MLO mammogram of the left breast. 36-year-old patient.
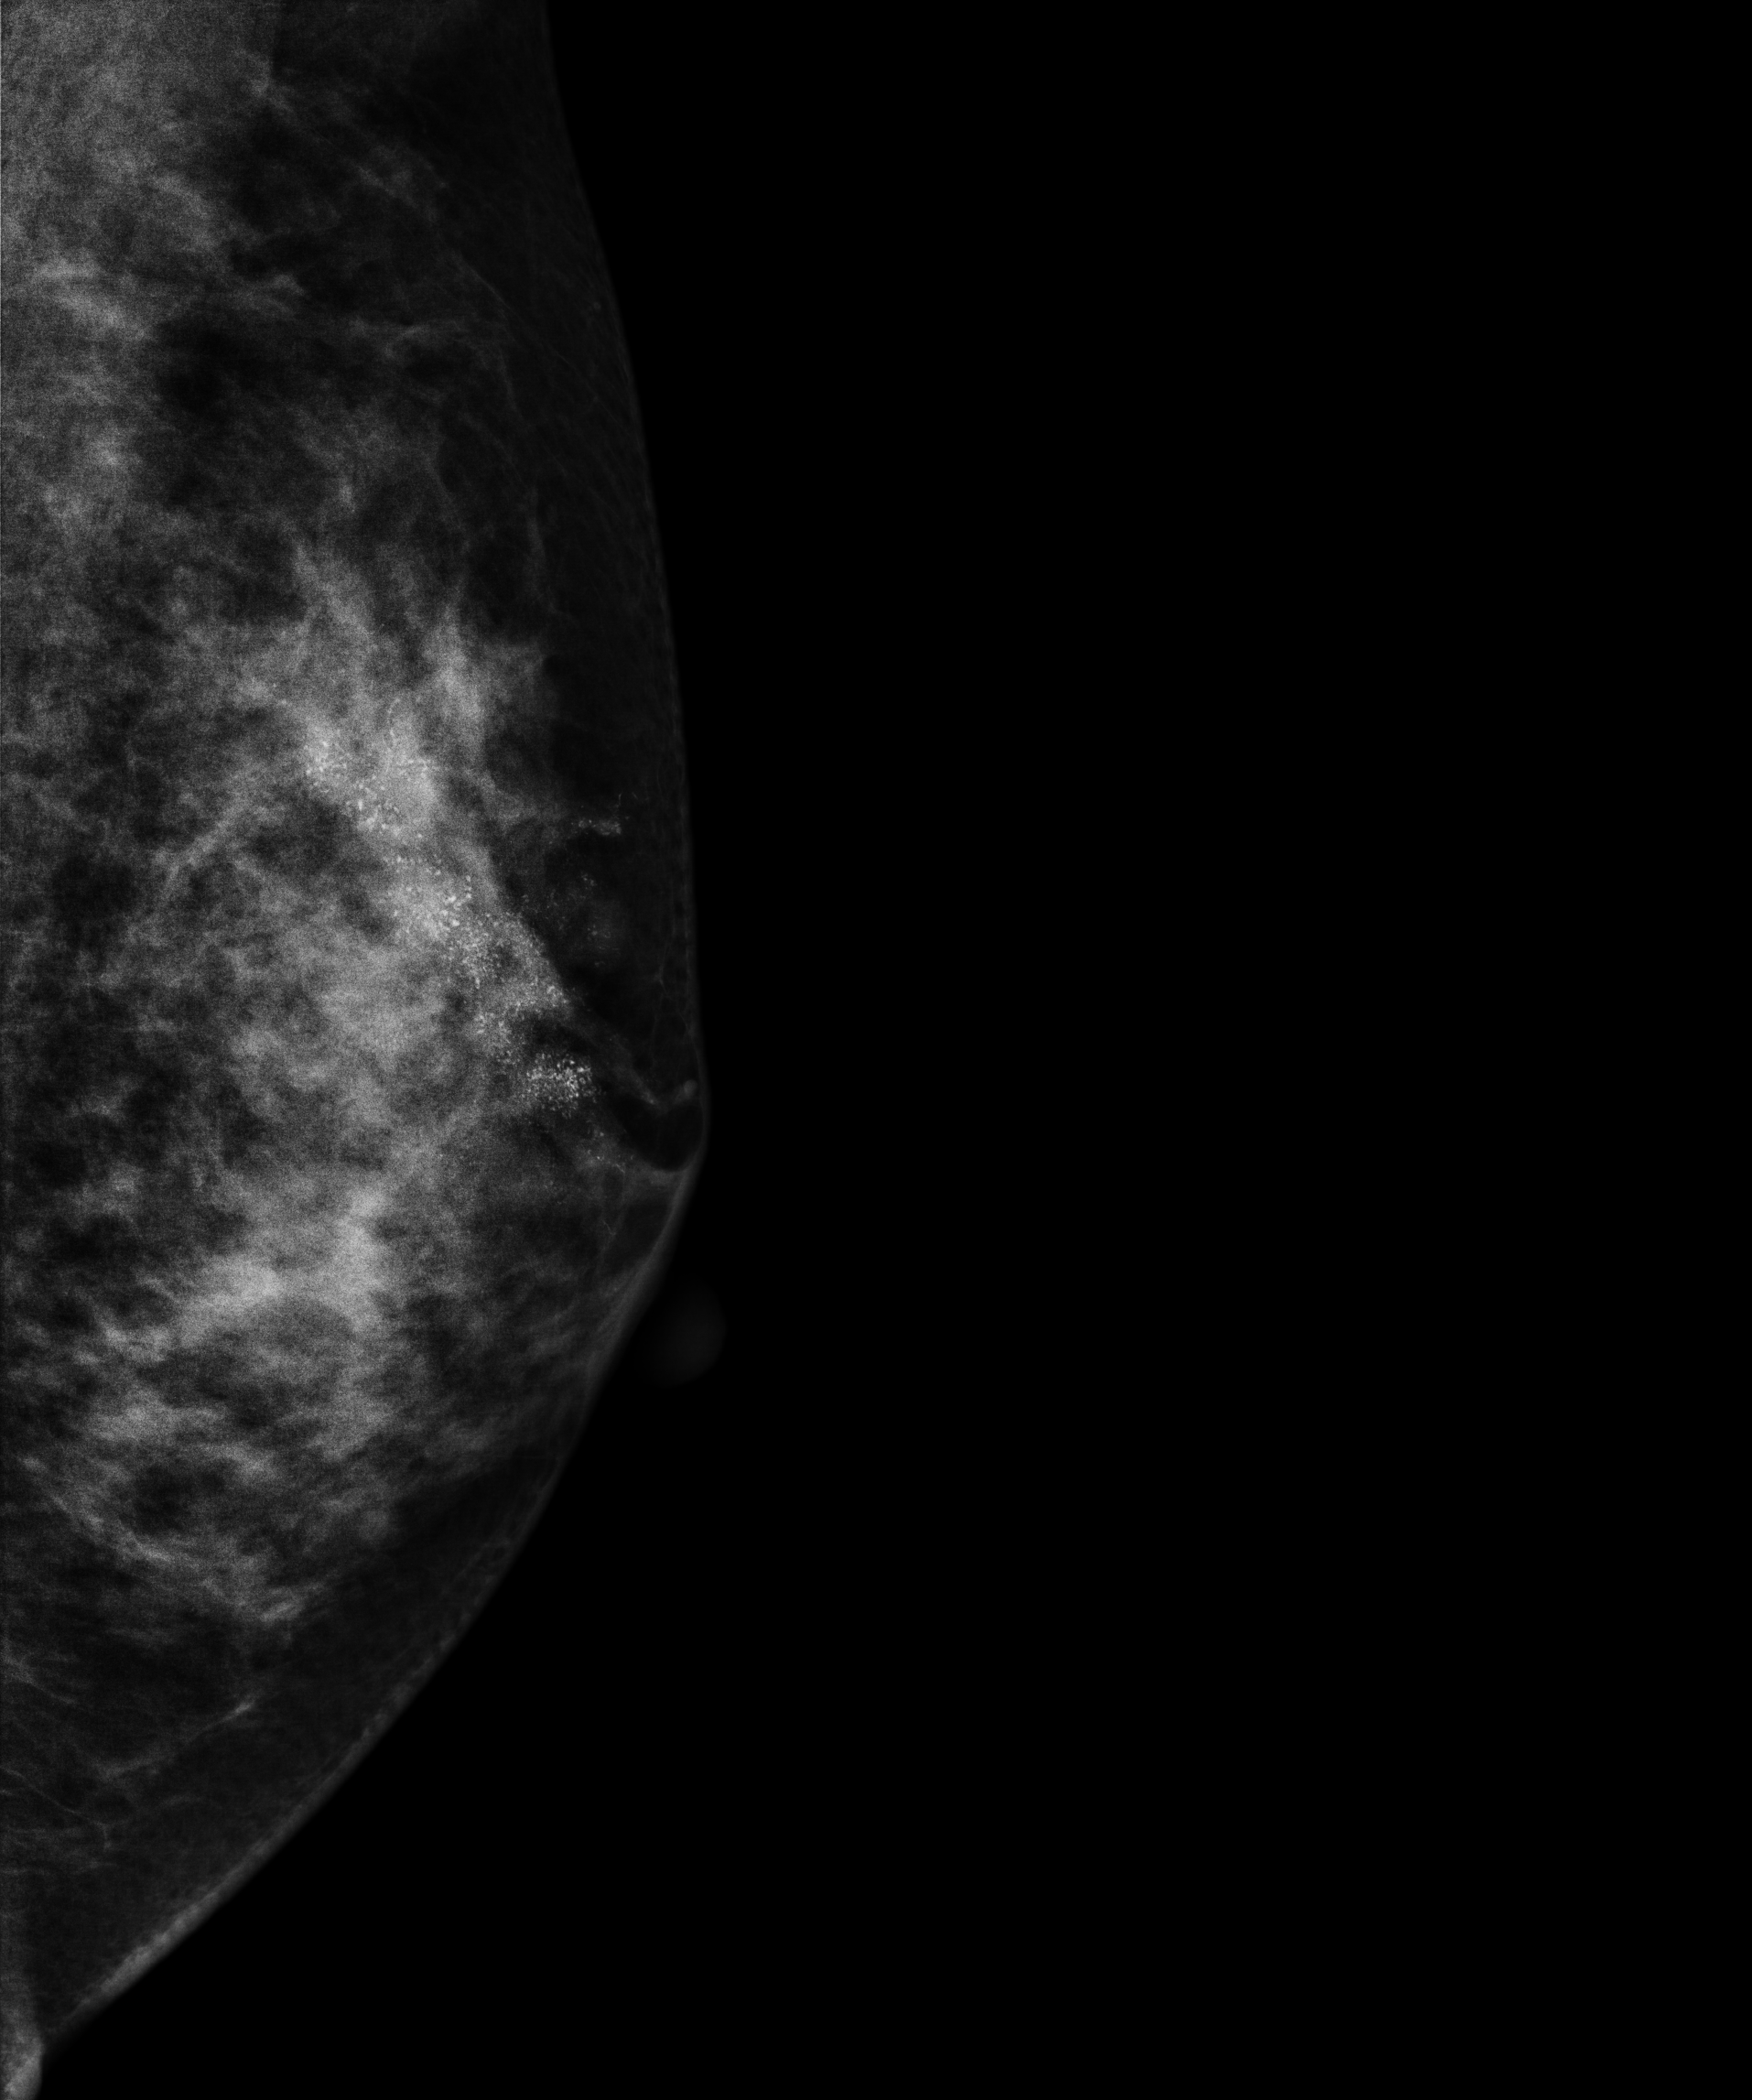
This breast has calcifications, biopsy-proven malignant.